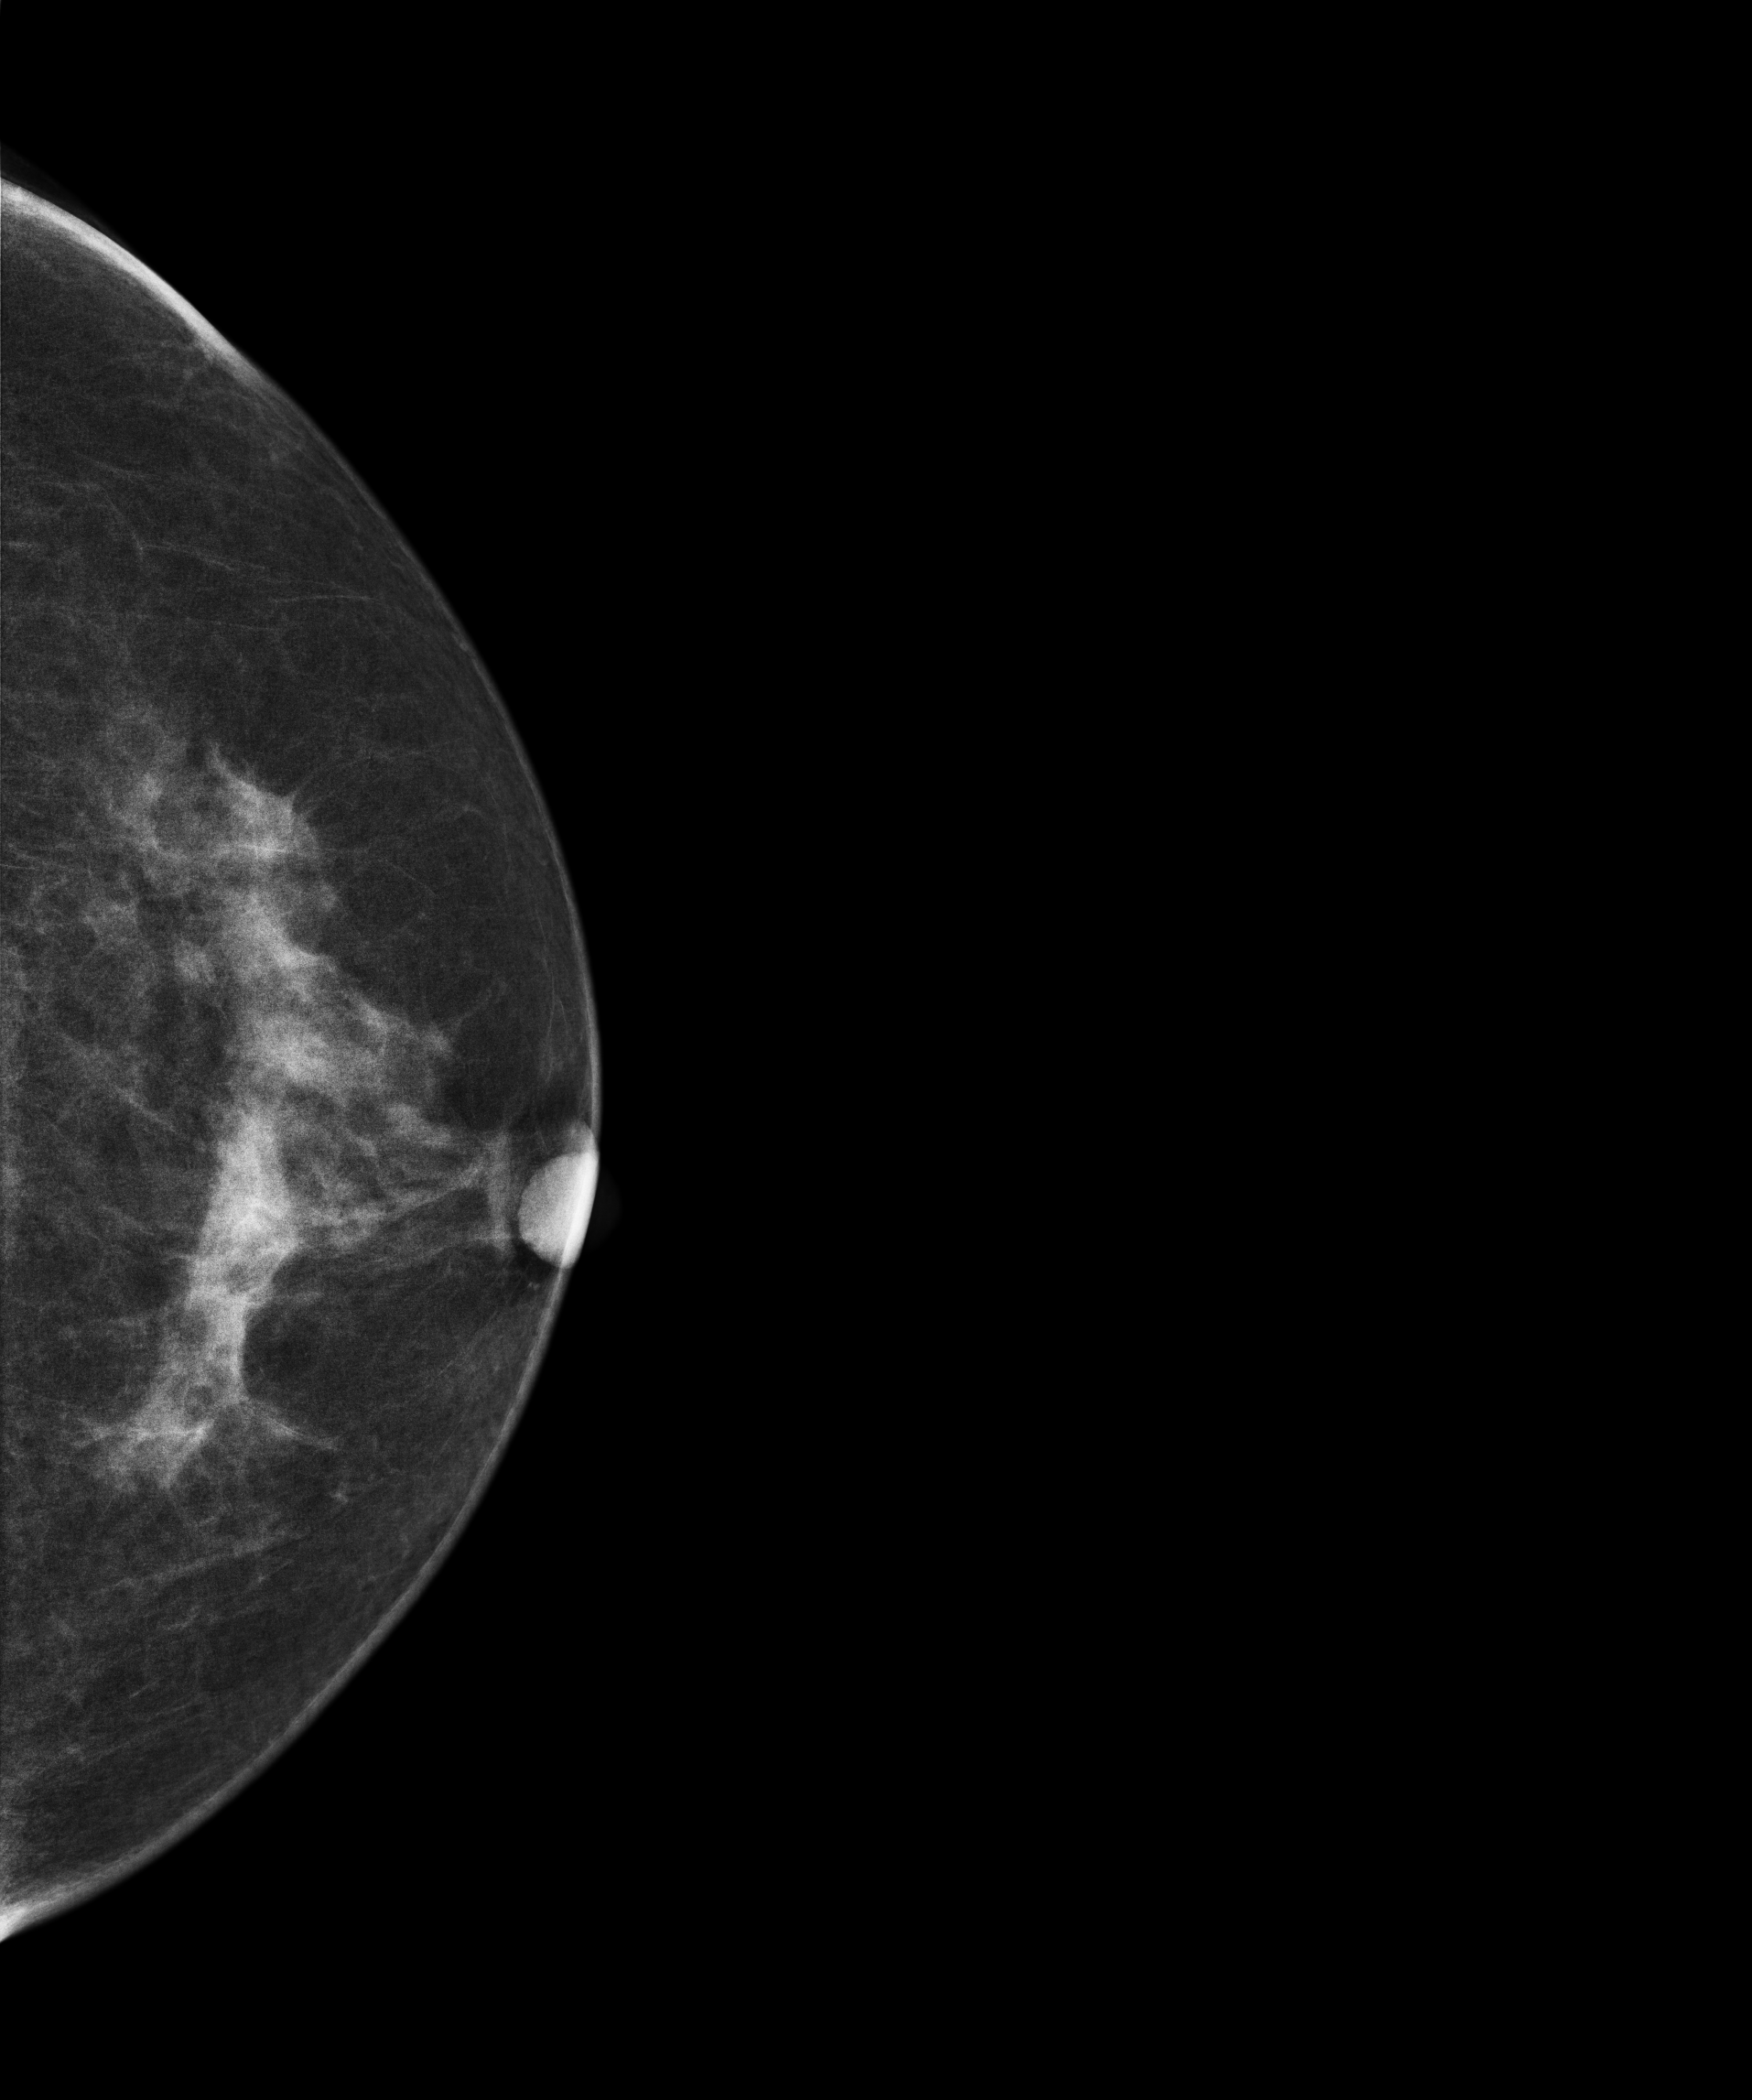
Mammogram, left breast, cranio-caudal view. 62-year-old patient.
Contralateral breast — no documented abnormality on this side.